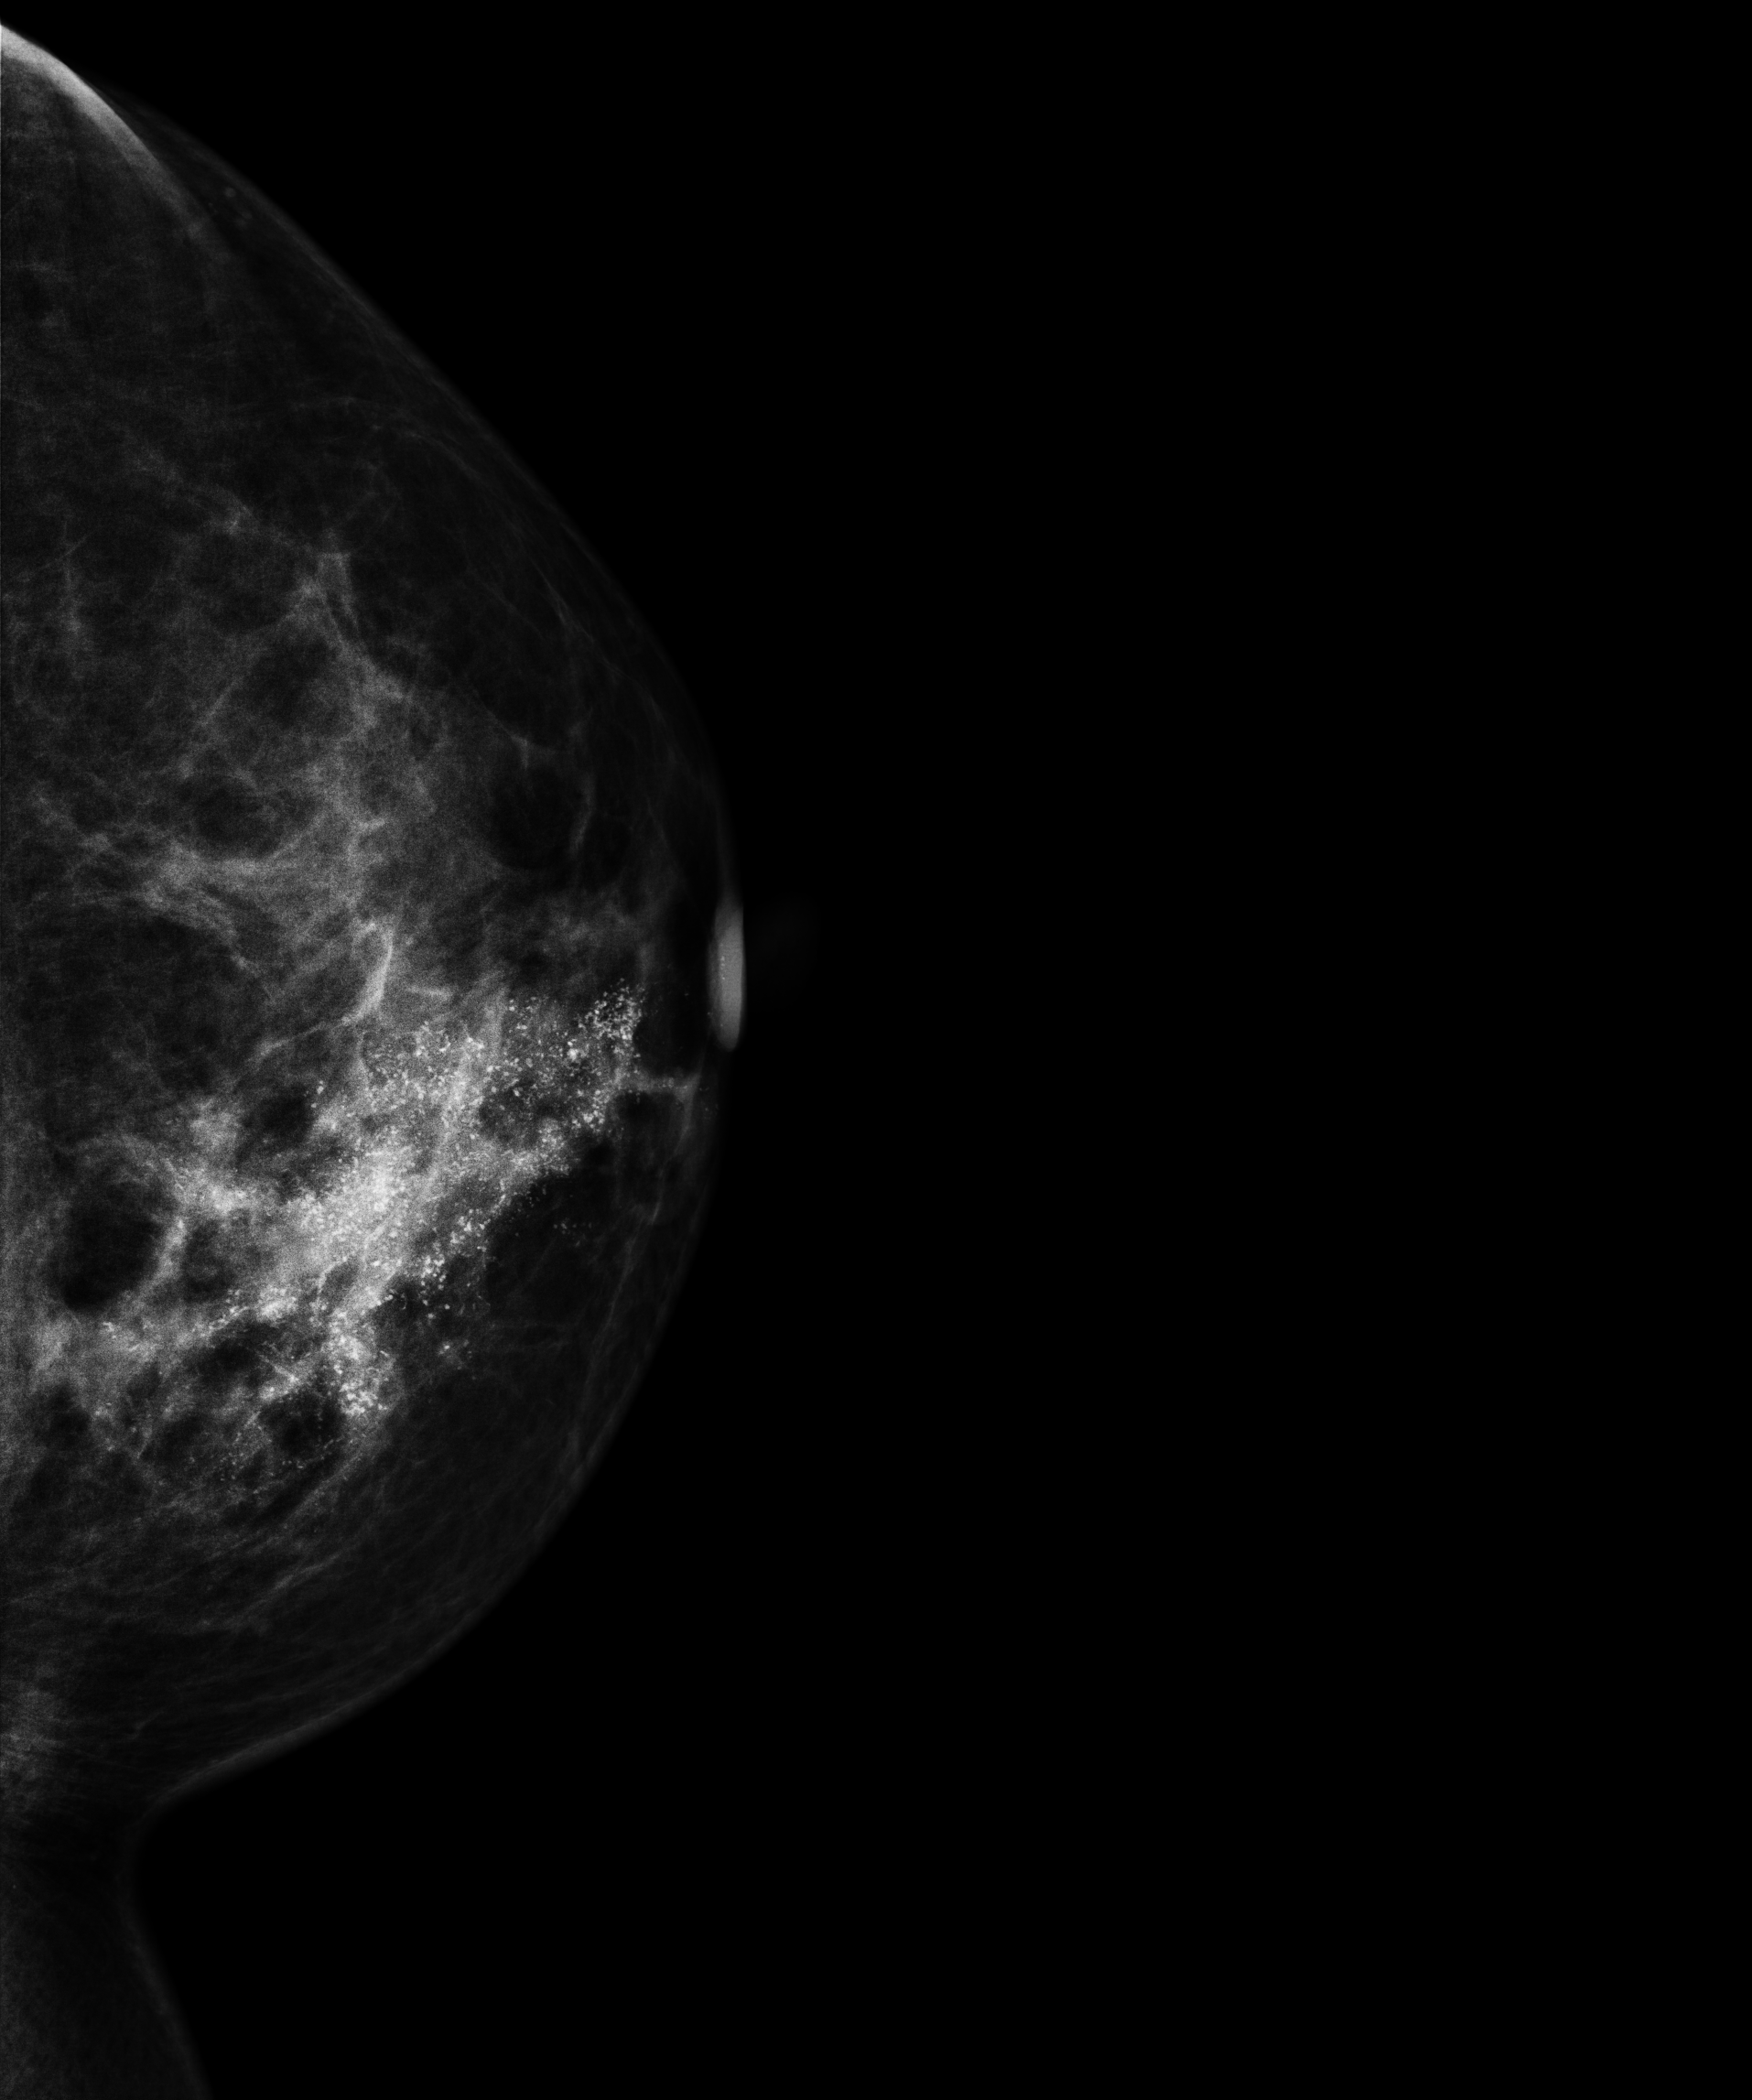
Mammogram, left breast, CC view. 42-year-old patient.
This breast has a mass and calcifications, biopsy-proven malignant. Molecular subtype: luminal B.